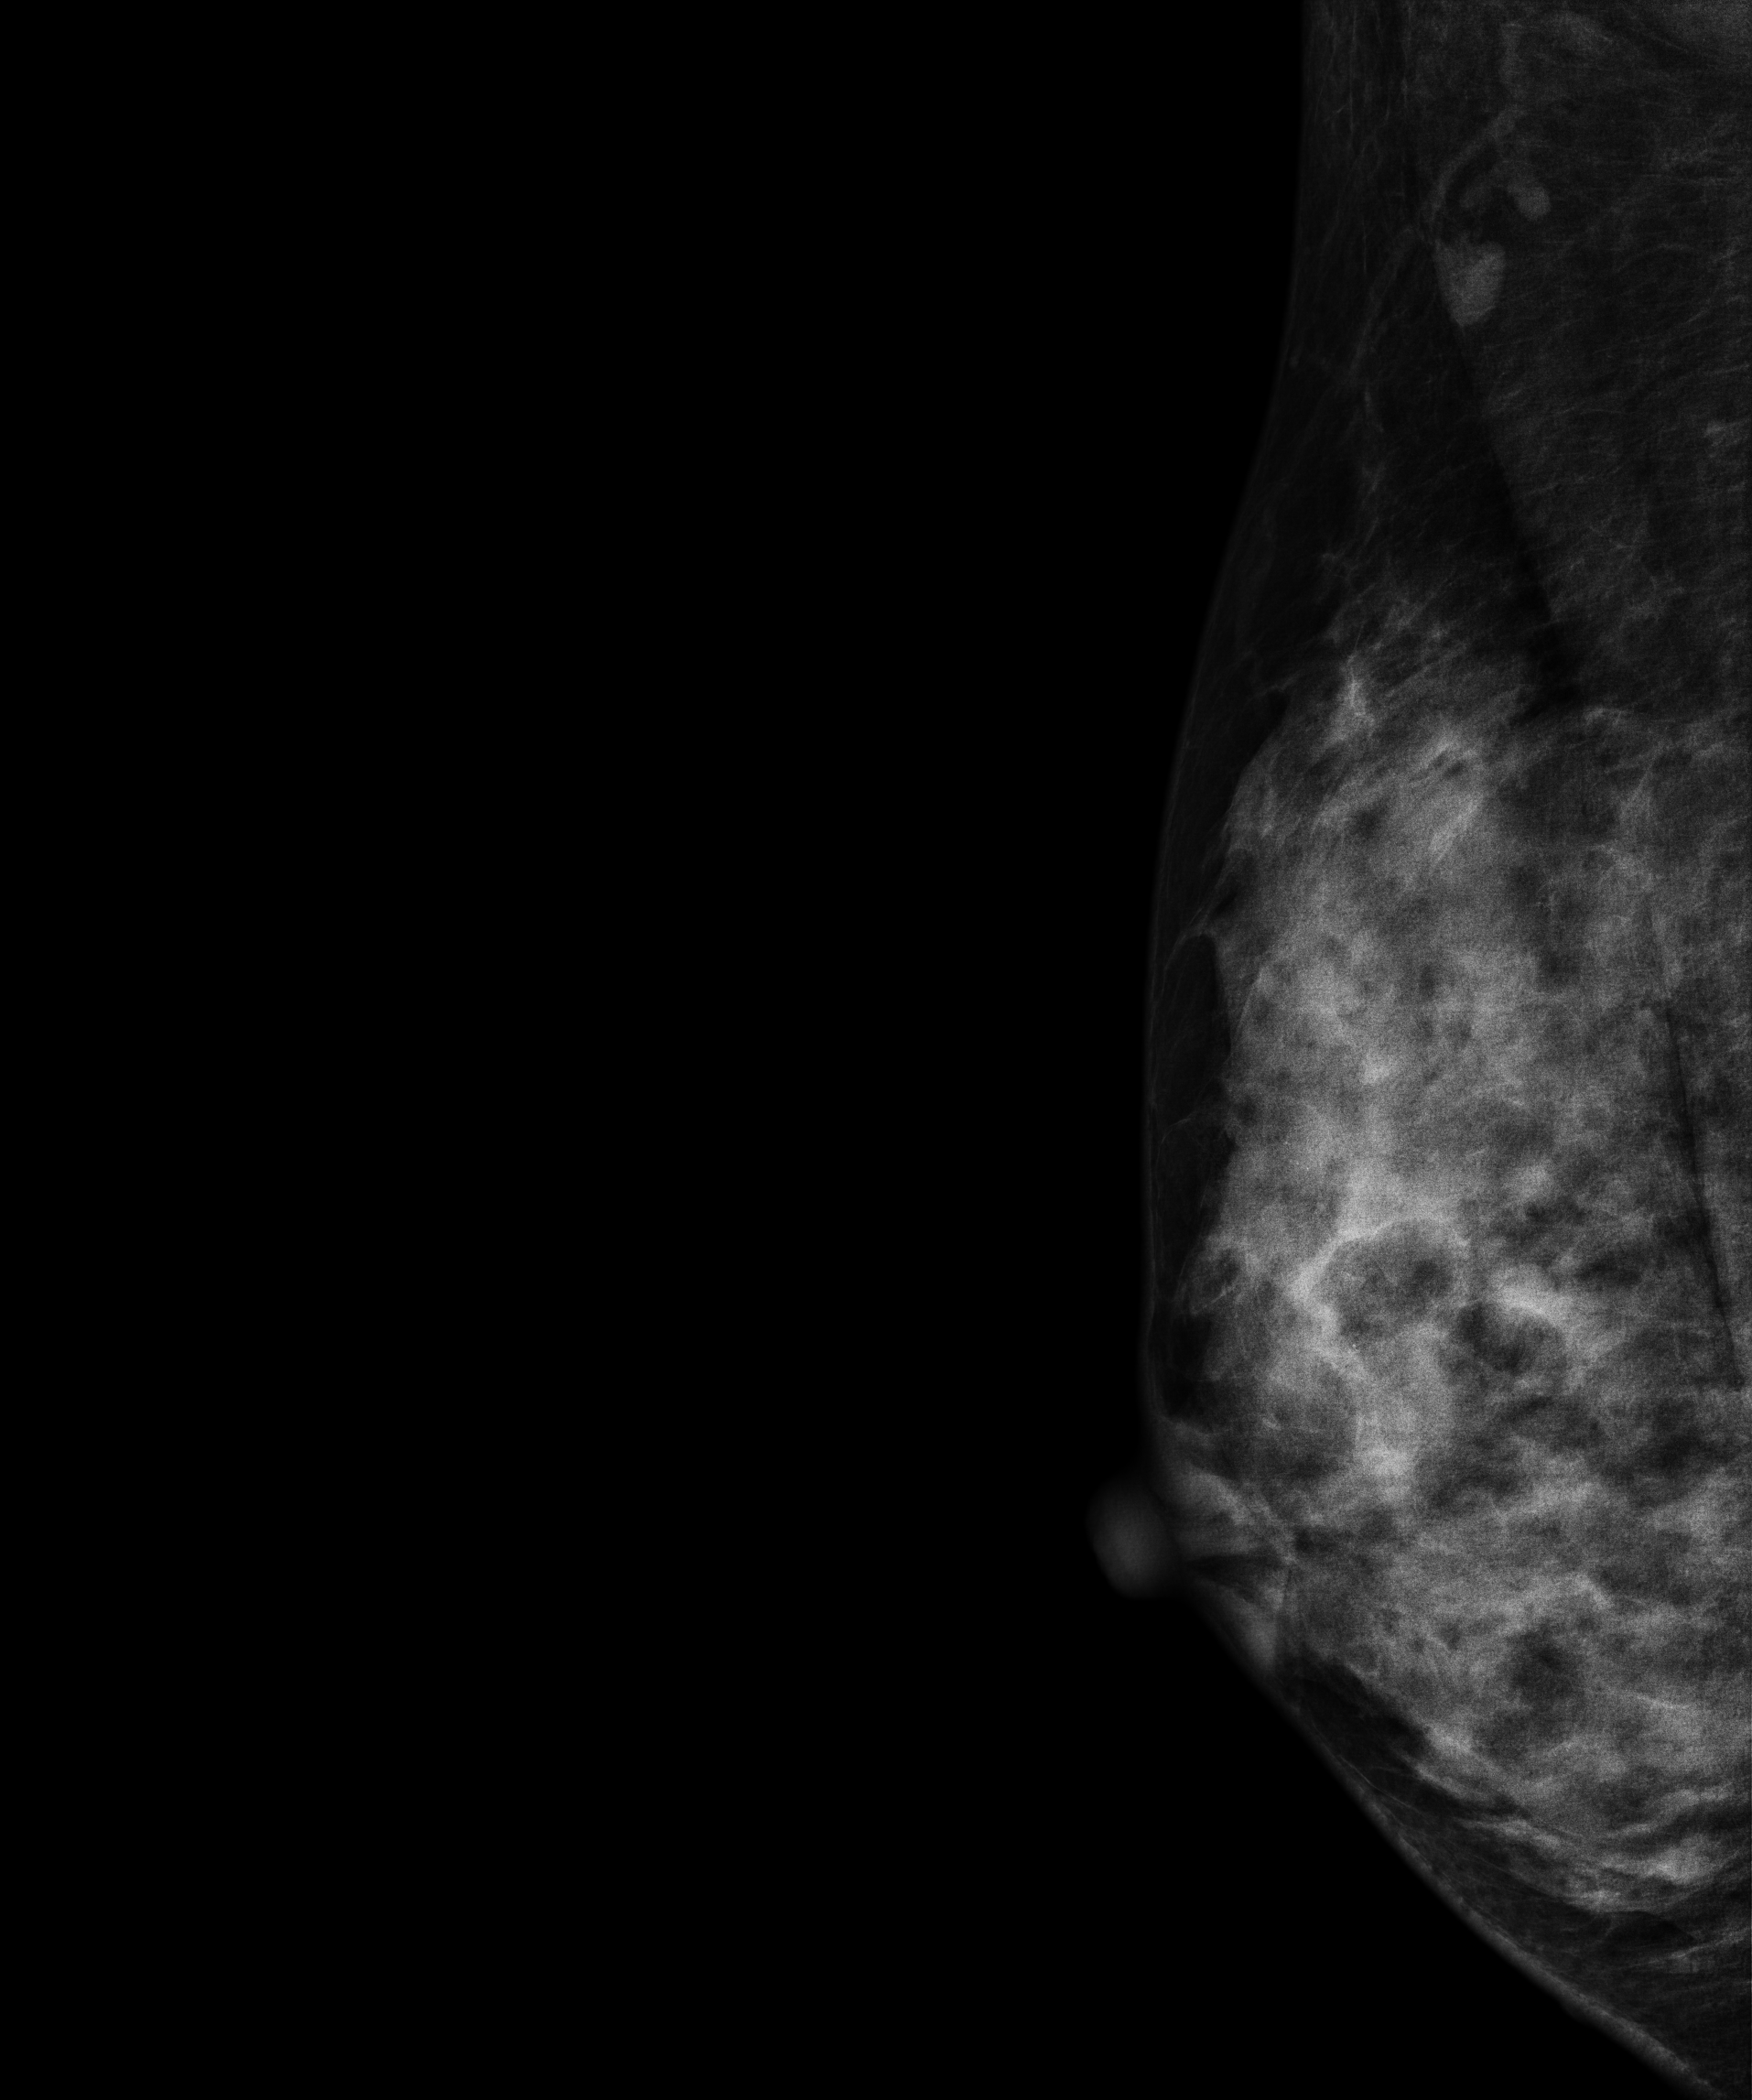
Right-breast mammogram, MLO. 38 y/o patient.
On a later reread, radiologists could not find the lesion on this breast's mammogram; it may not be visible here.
This breast has a mass, pathology-confirmed malignant.